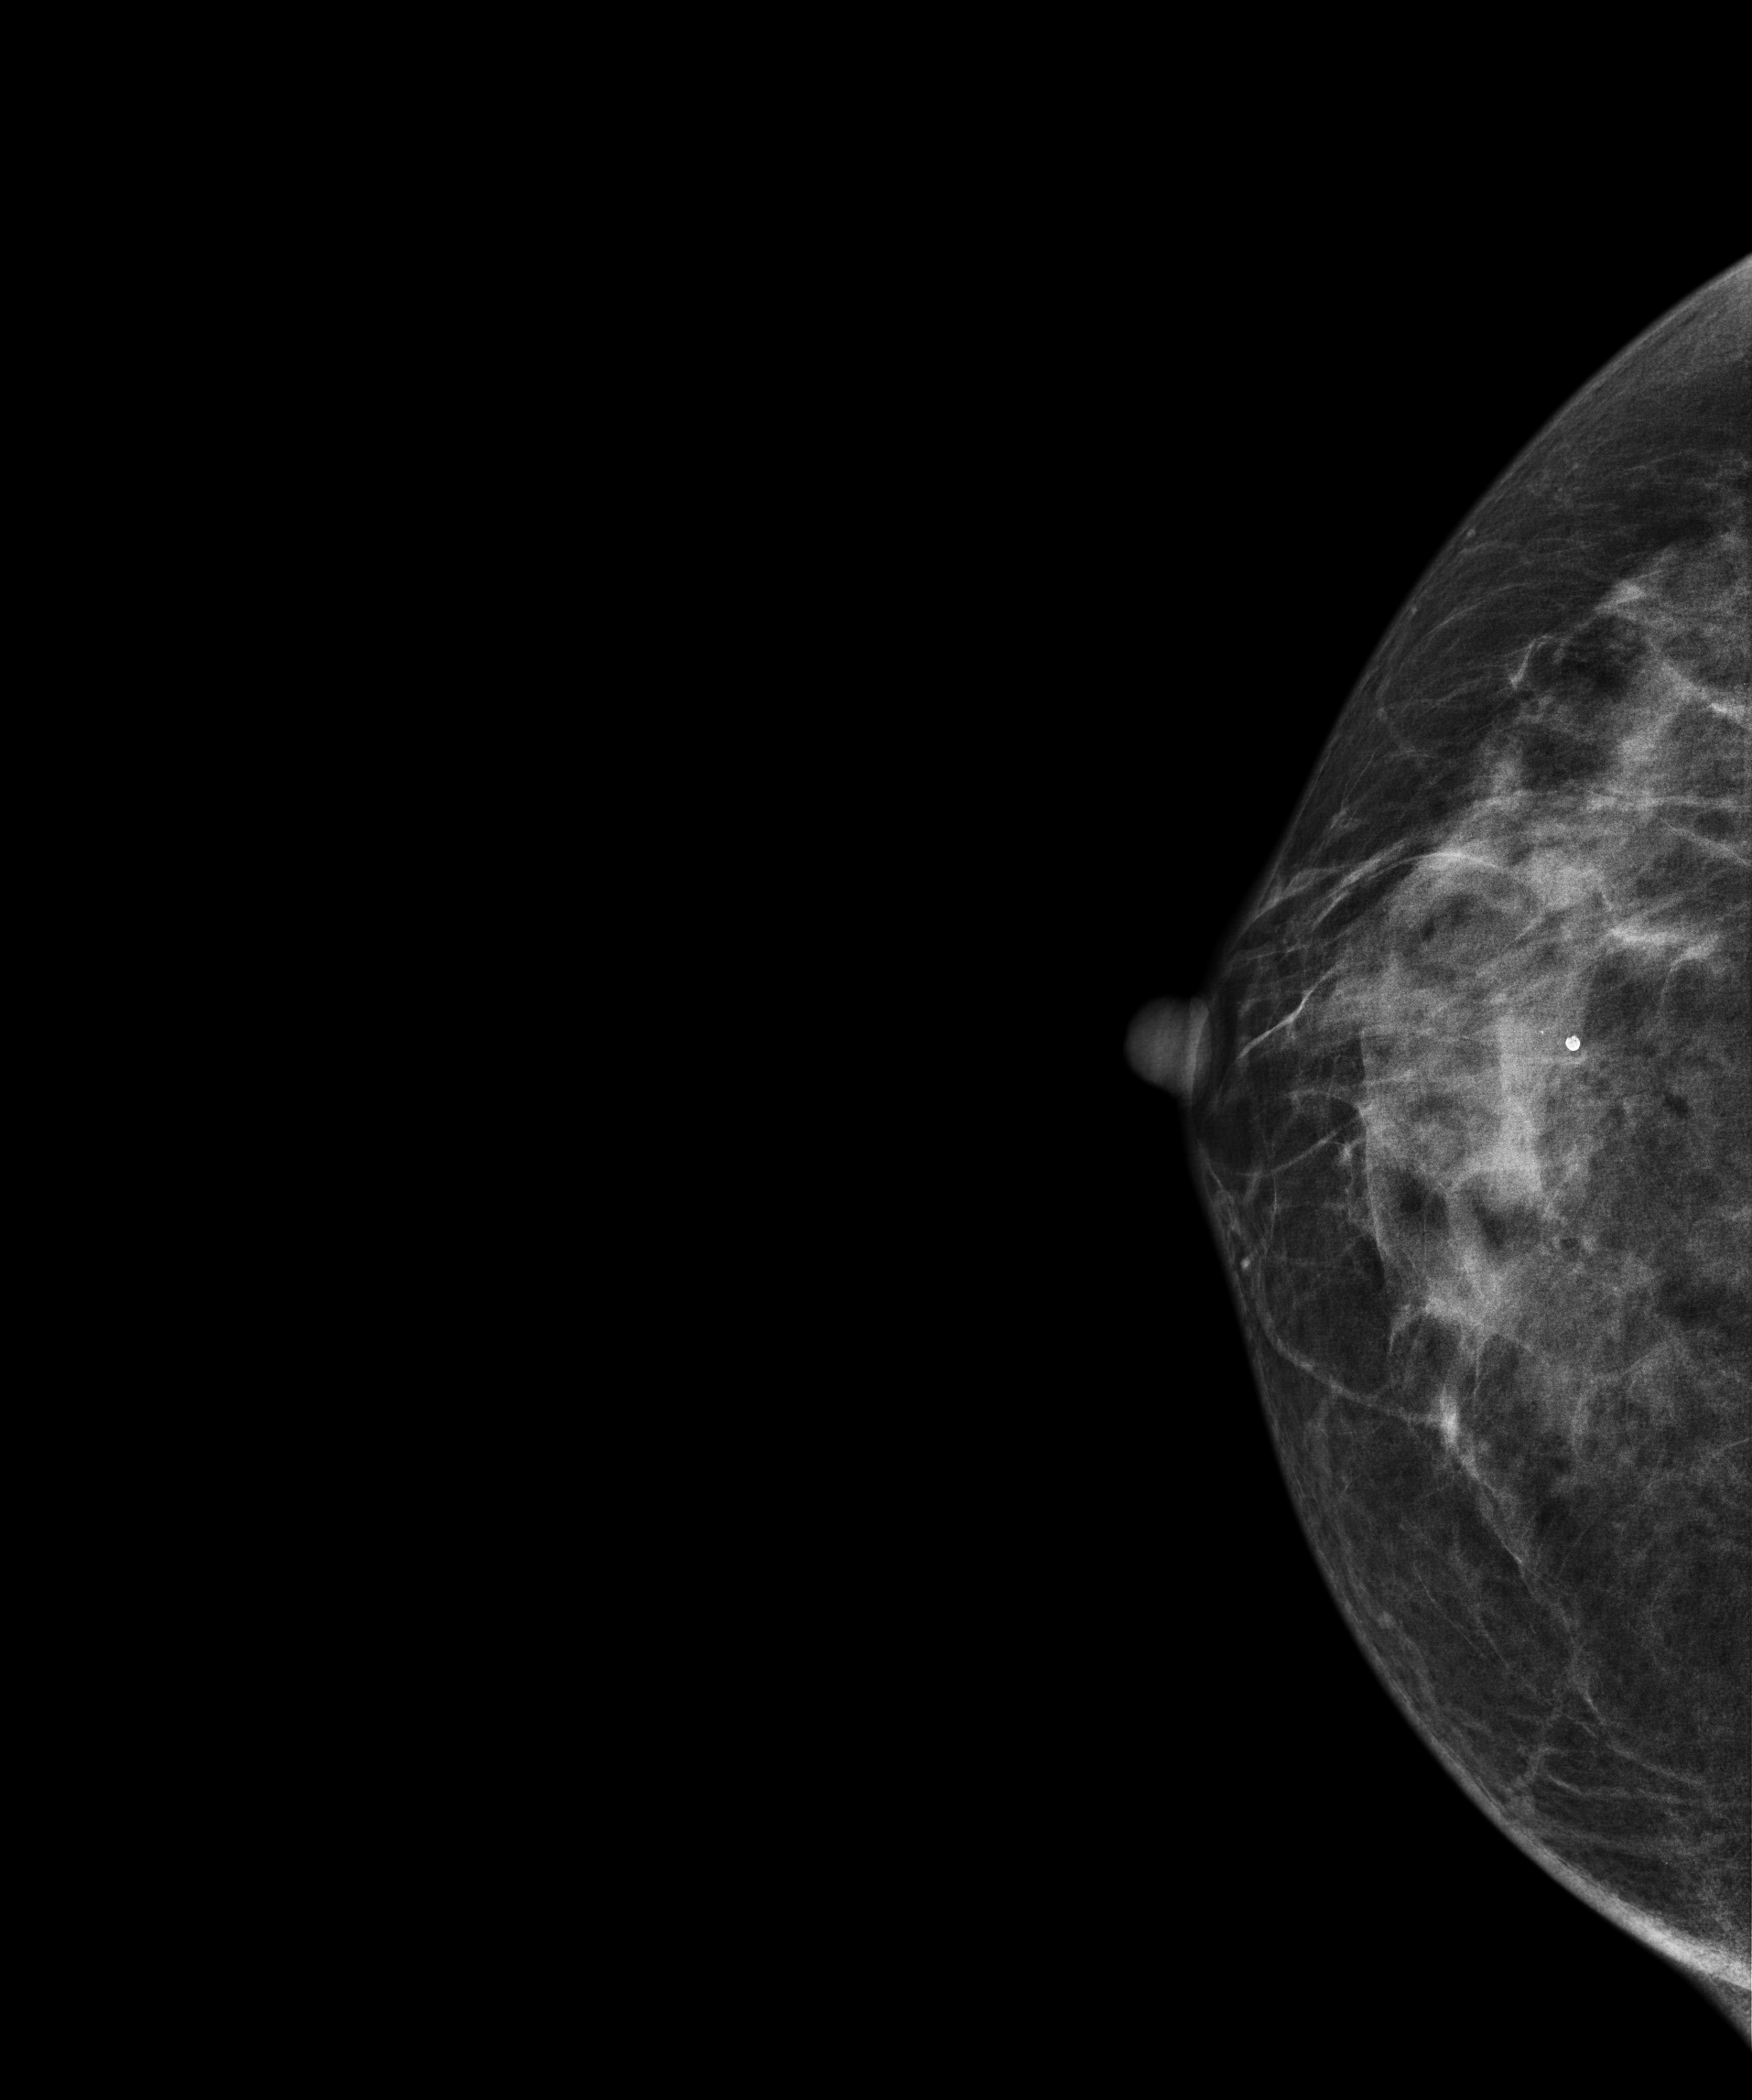
Cranio-caudal mammogram of the right breast. 50-year-old patient.
Contralateral breast — no documented abnormality on this side.